Digital mammography. Left breast, CC projection. 31-year-old patient.
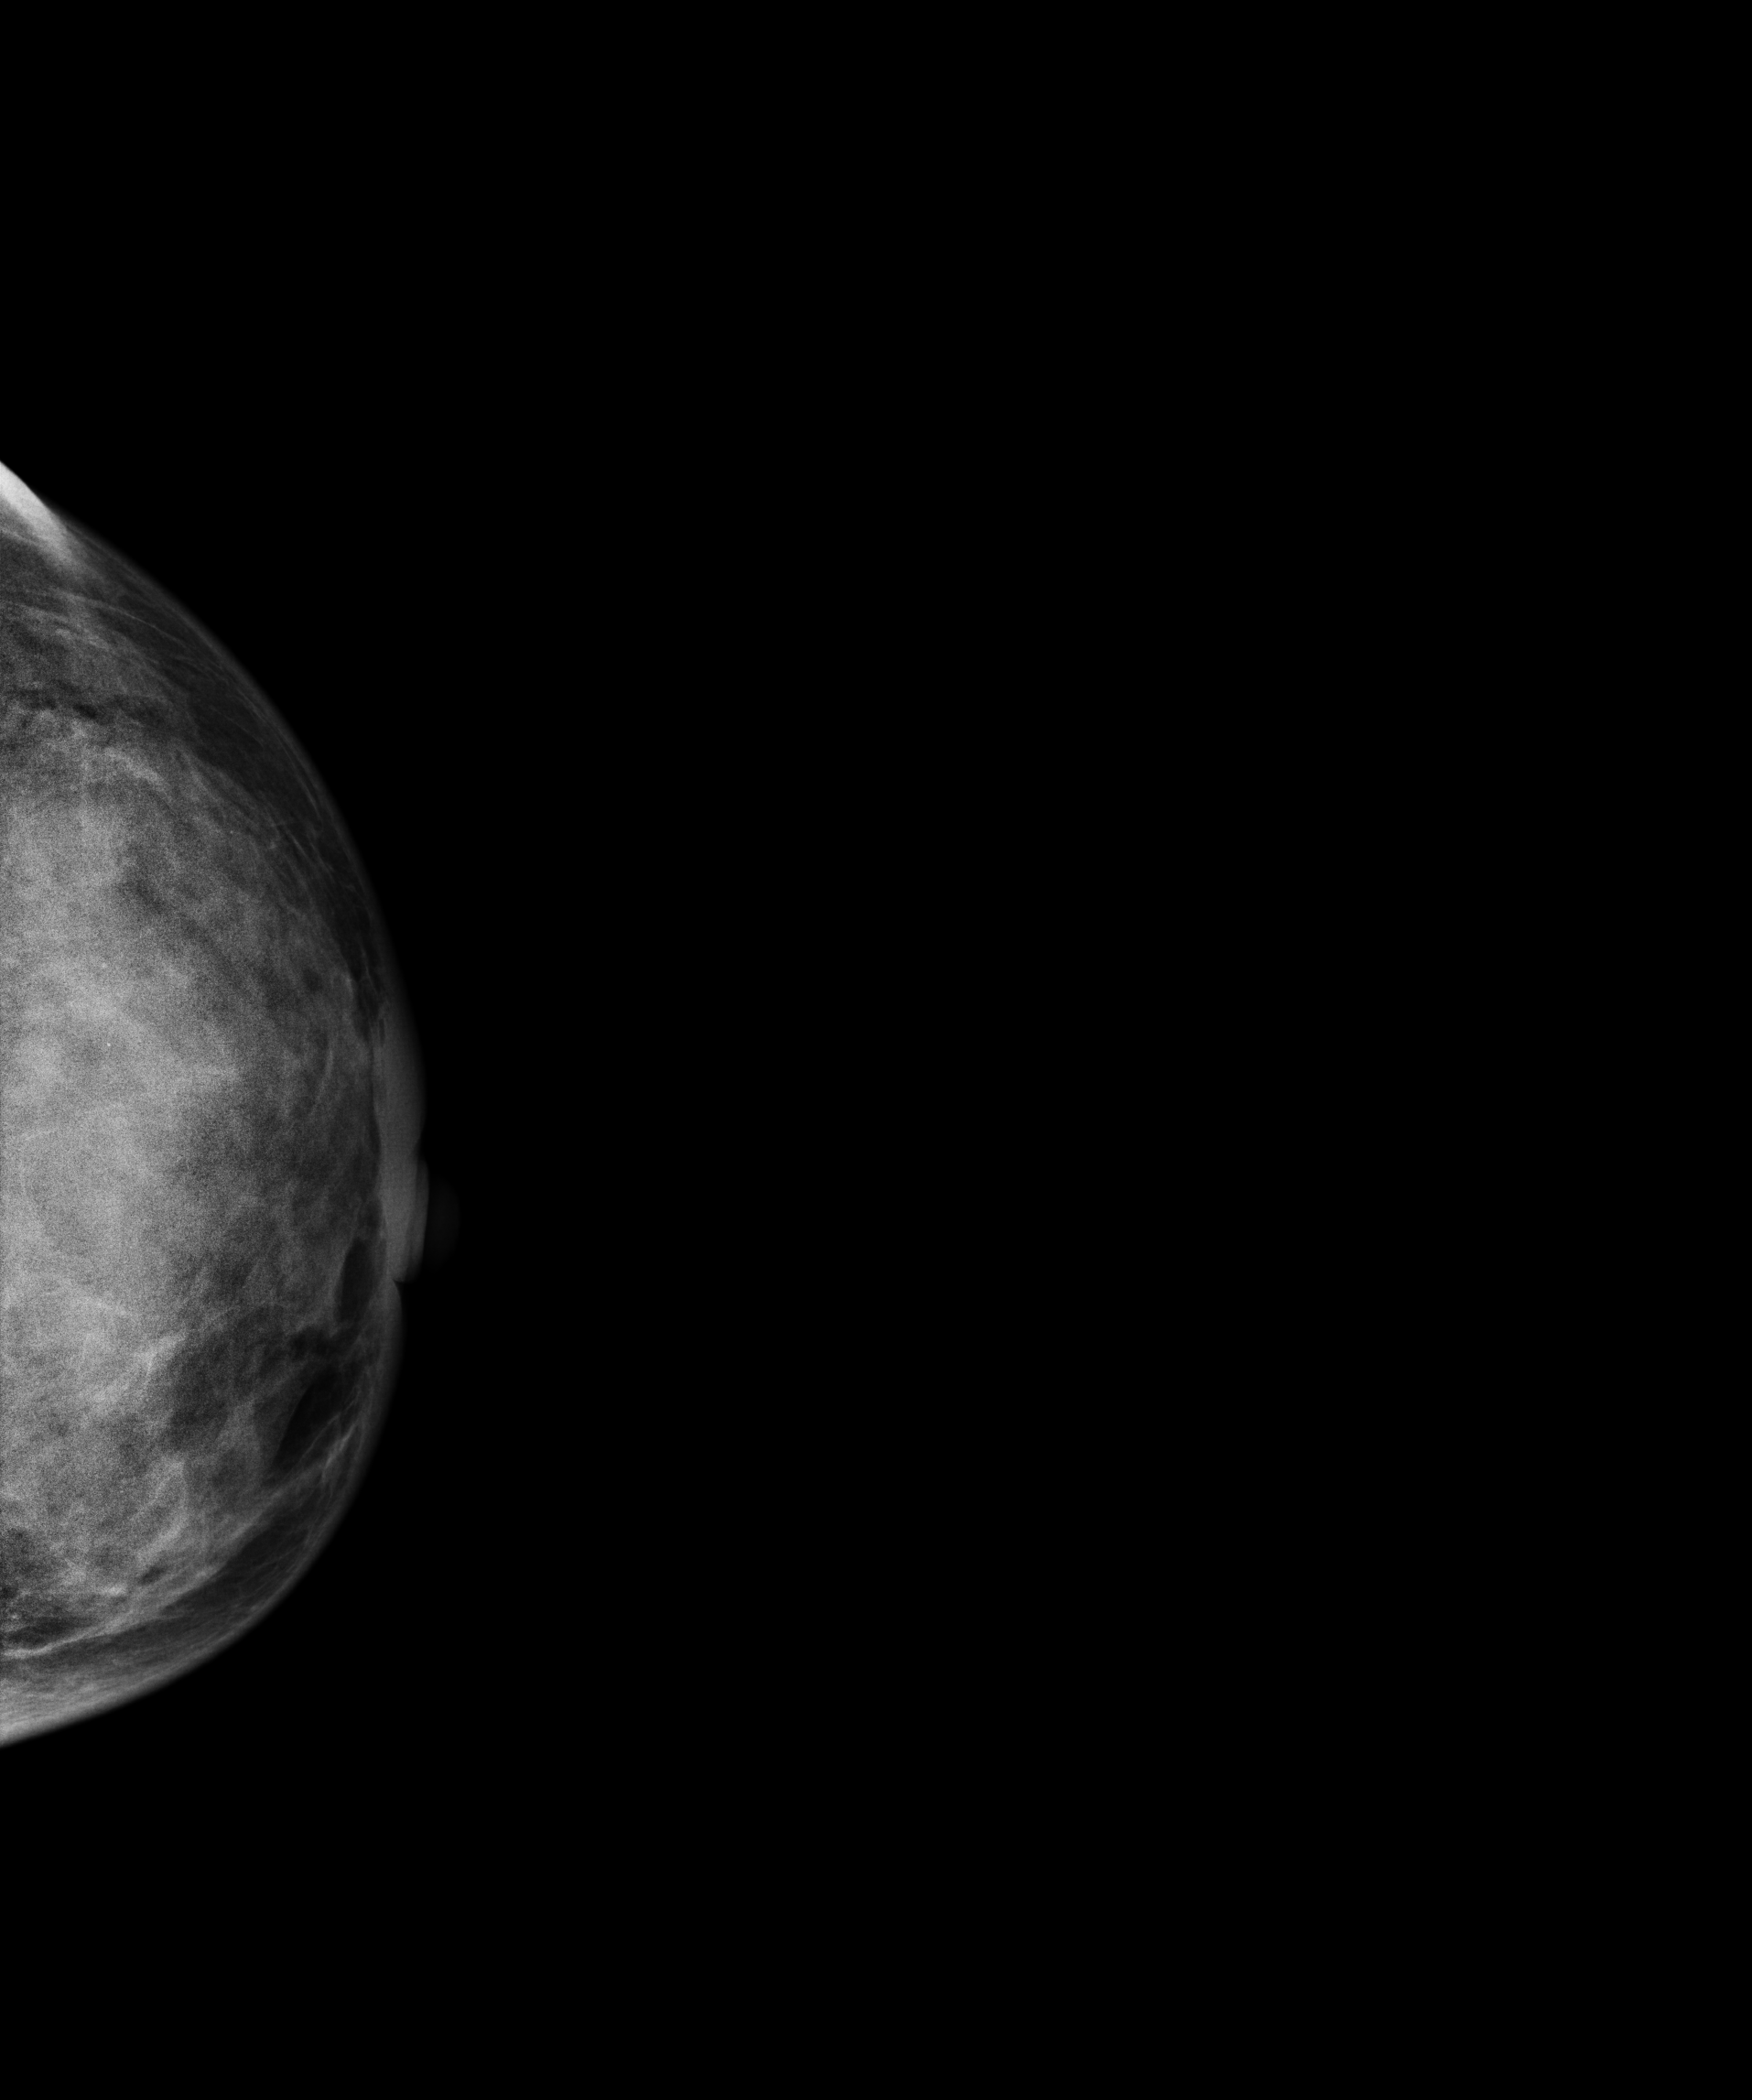
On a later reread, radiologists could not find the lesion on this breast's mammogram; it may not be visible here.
This breast has a mass and calcifications, pathology-confirmed malignant. Molecular subtype: HER2-enriched.